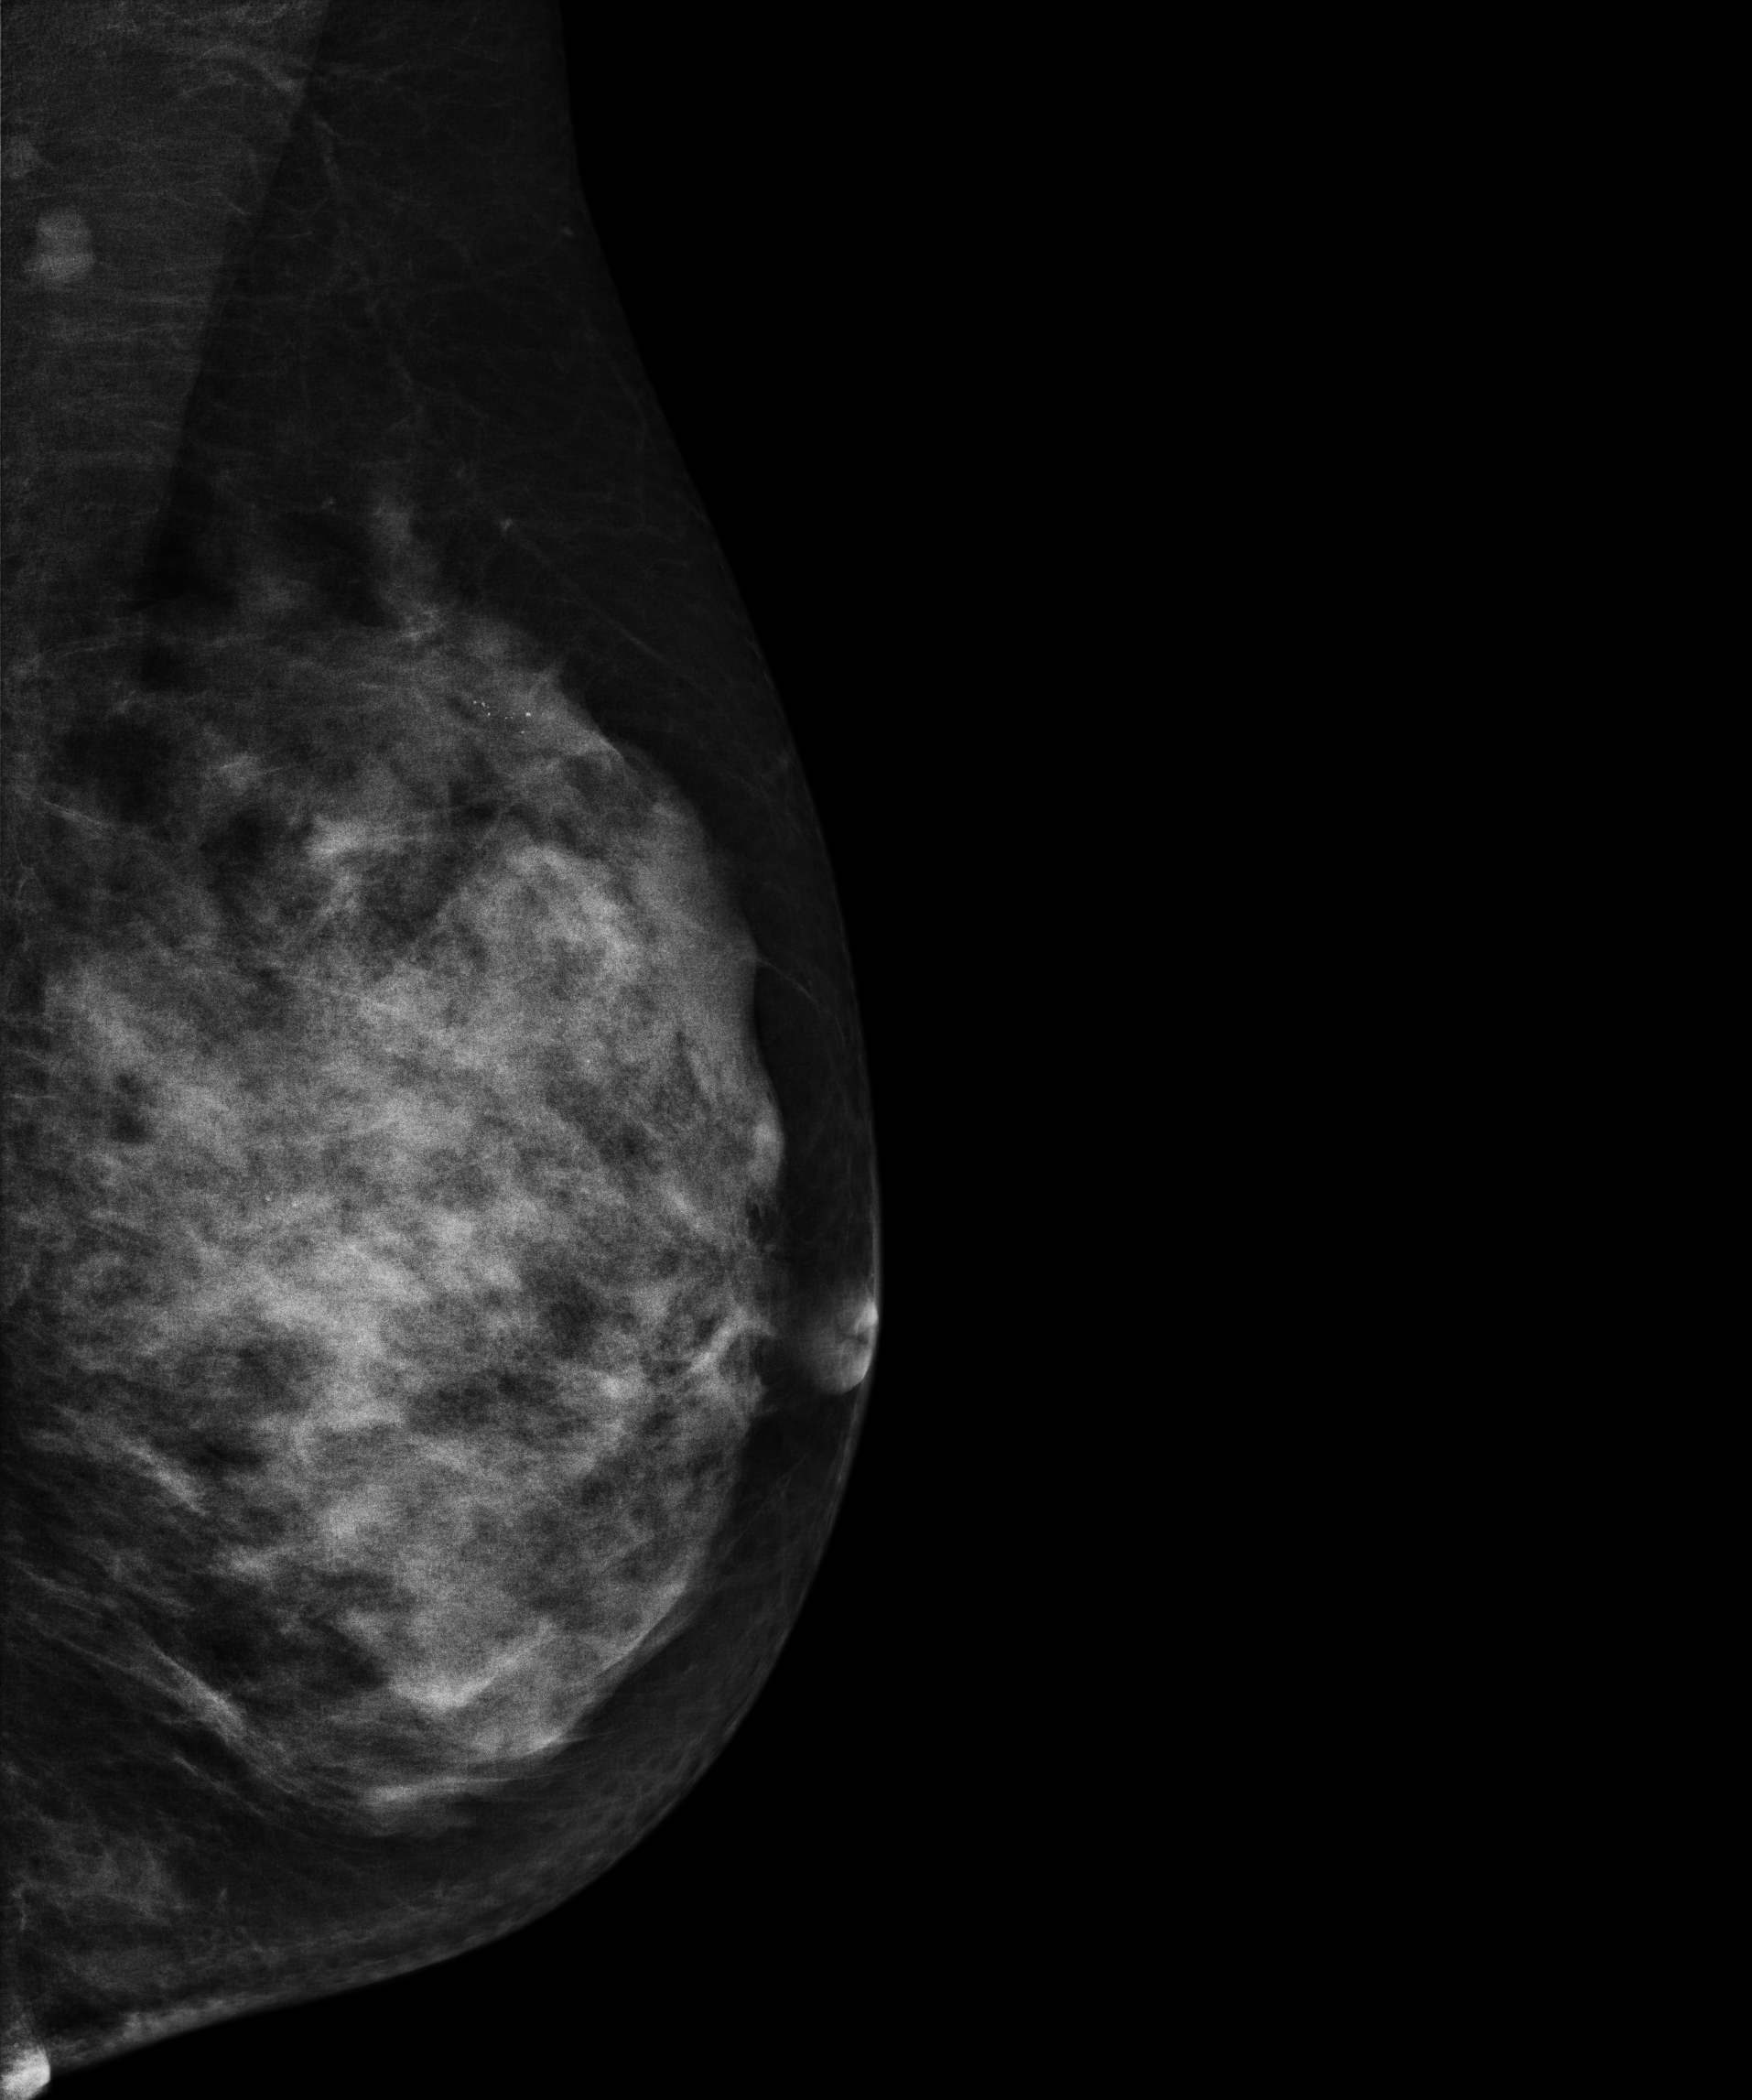
Medio-lateral oblique mammogram of the left breast. 43-year-old patient.
This breast has a mass, pathology-confirmed benign.